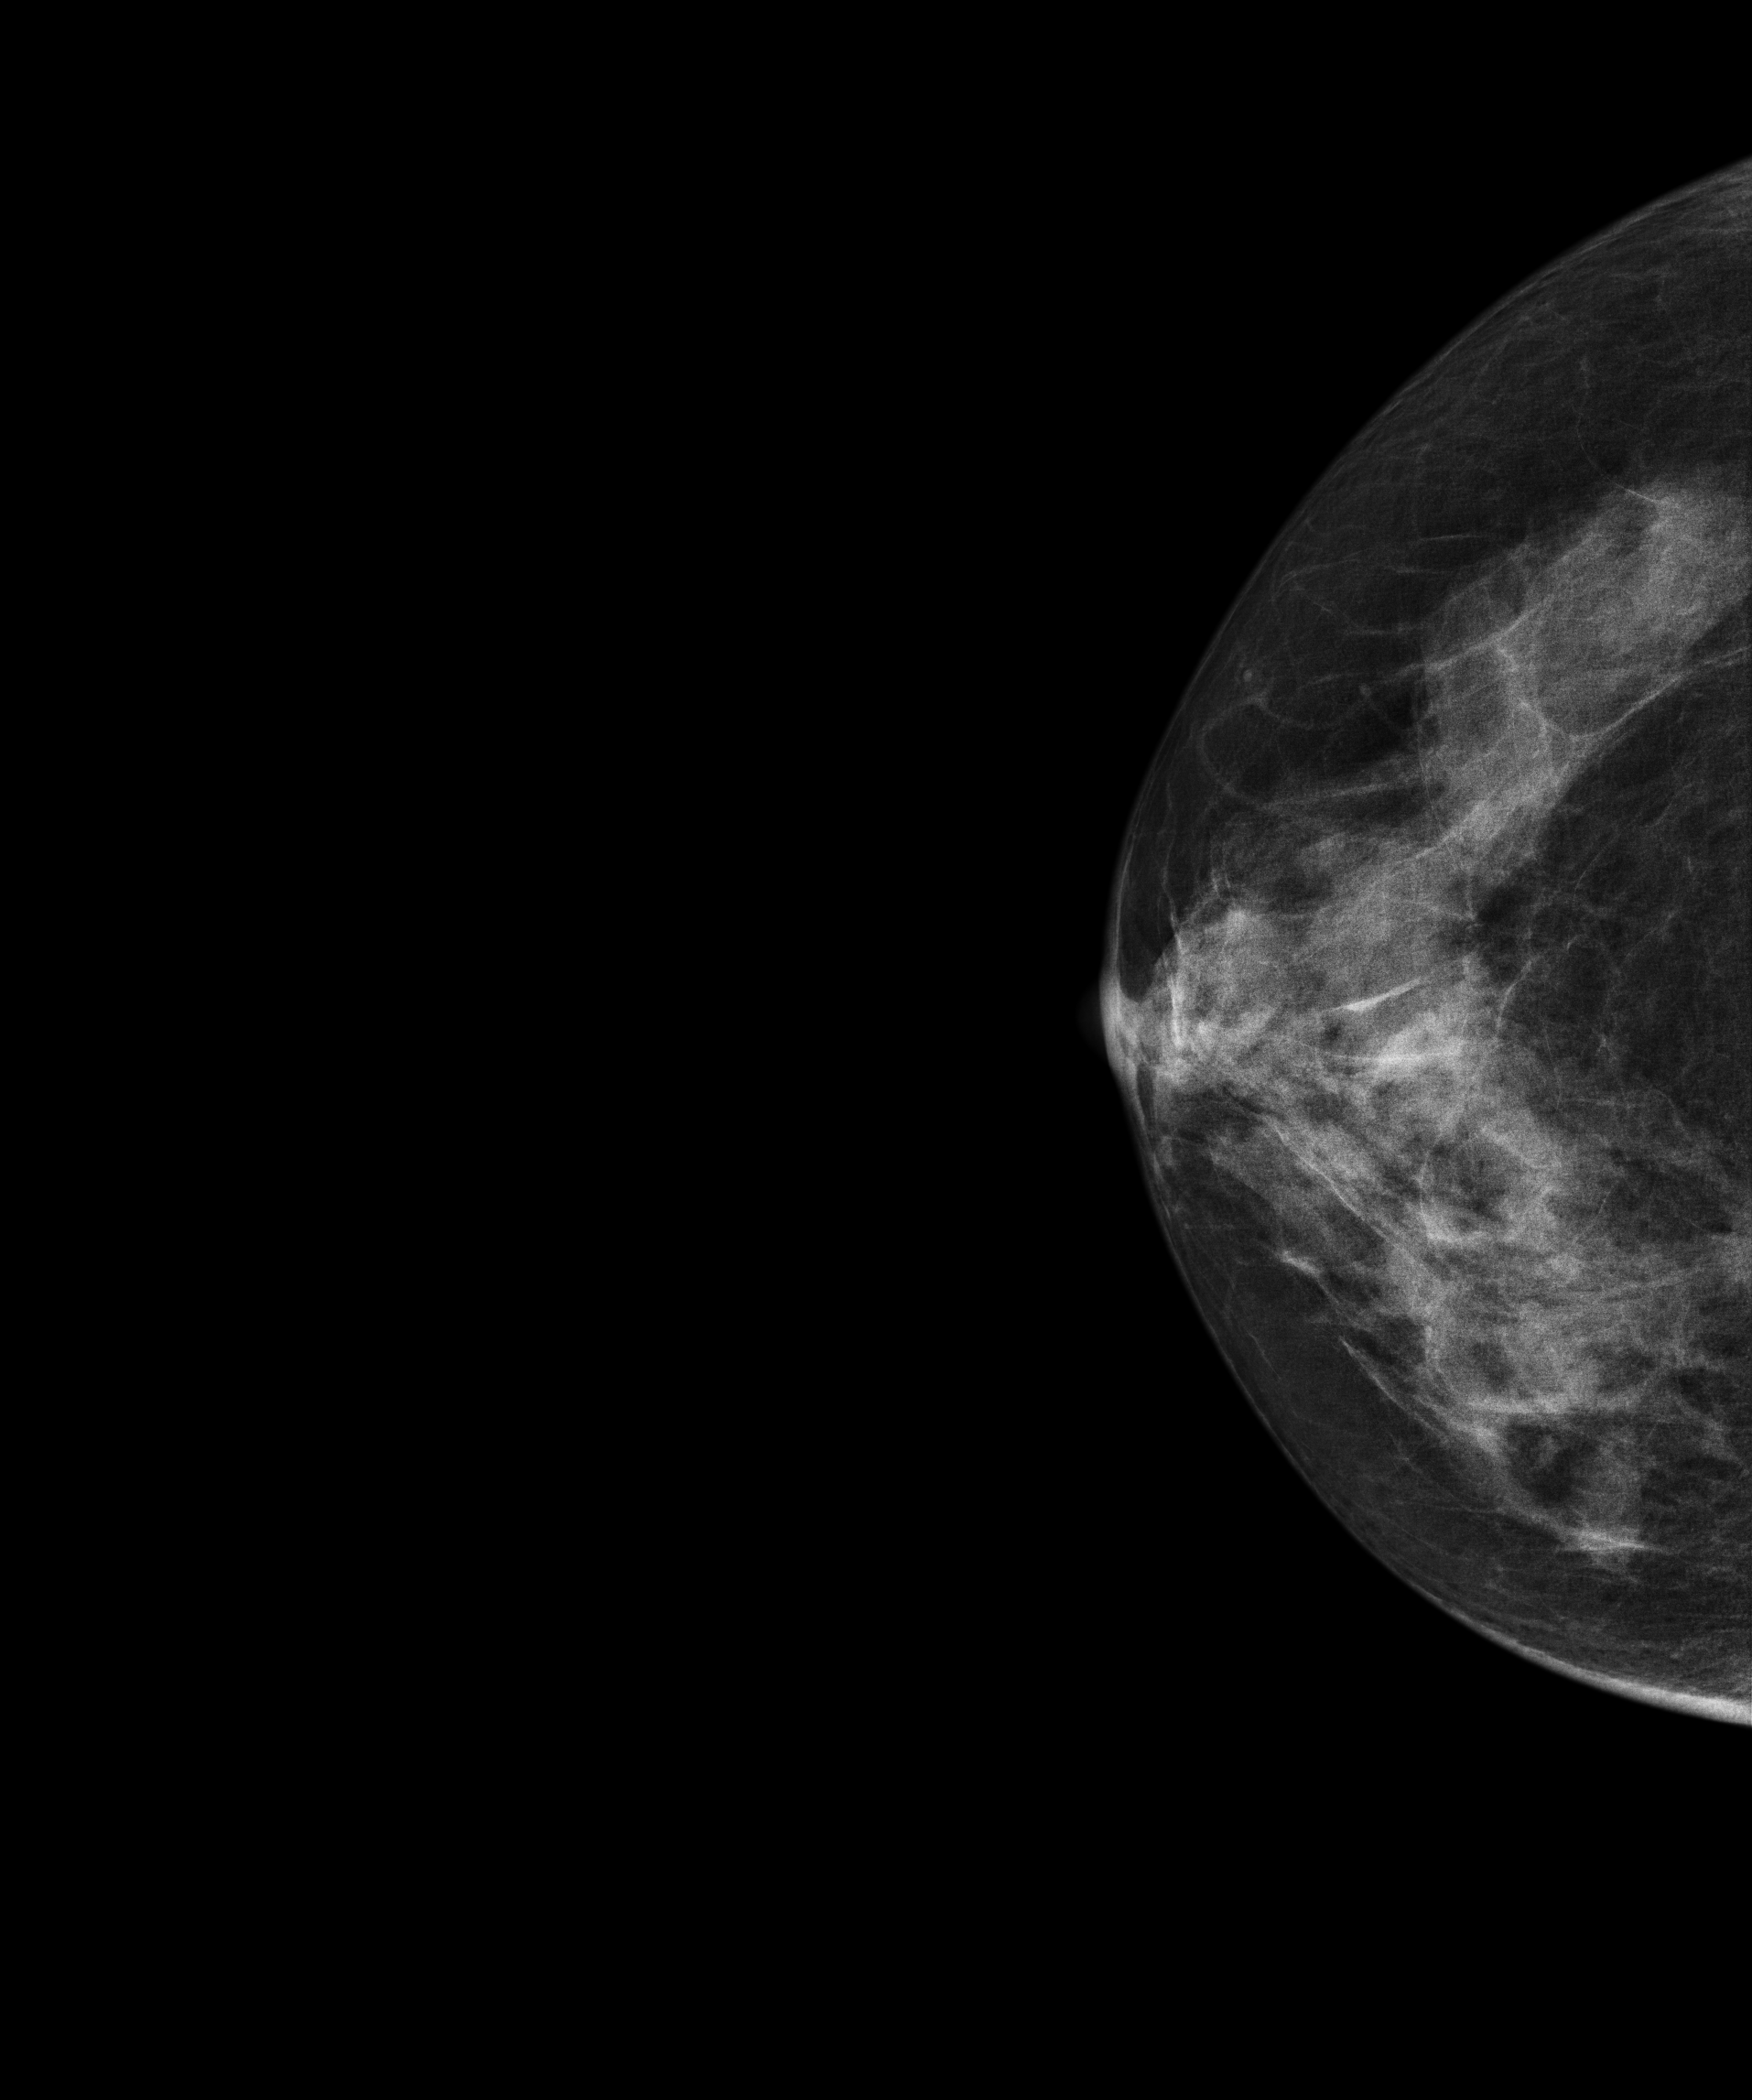
Mammogram, right breast, cranio-caudal view. Patient age 68.
This breast has a mass, biopsy-confirmed malignant. Molecular subtype: luminal B.